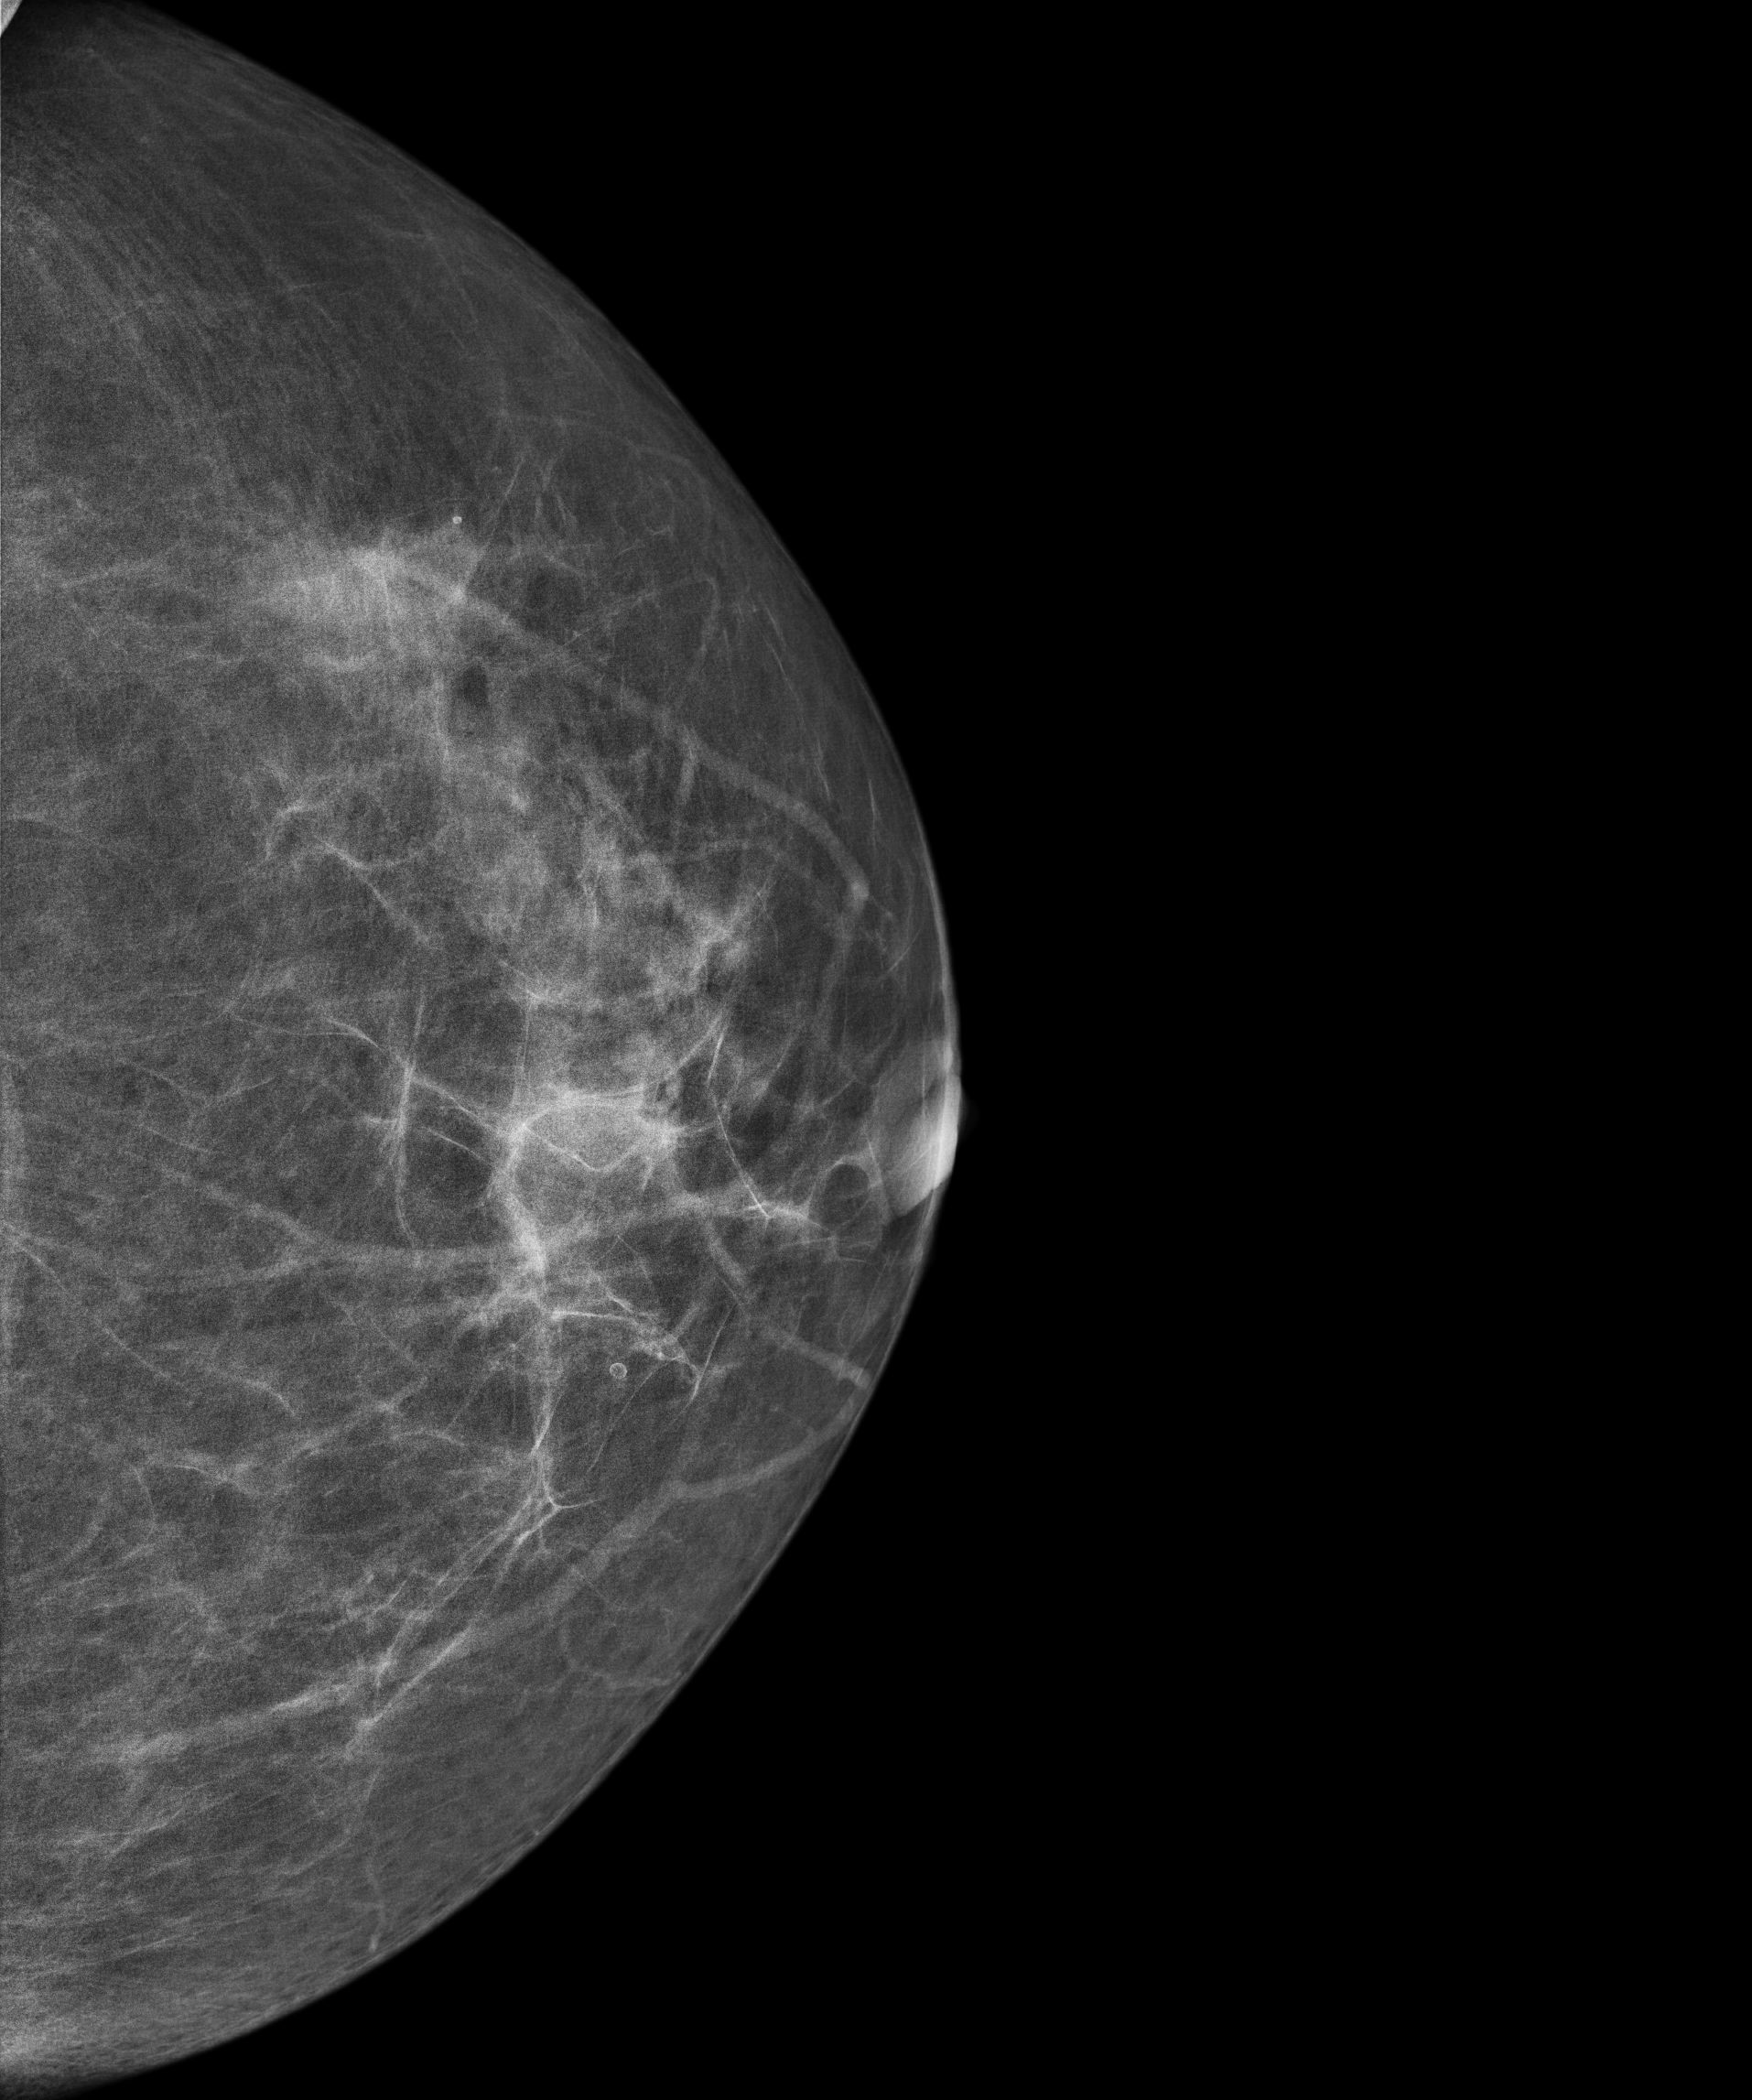
CC mammogram of the left breast. Patient age 53.
Contralateral breast — no documented abnormality on this side.